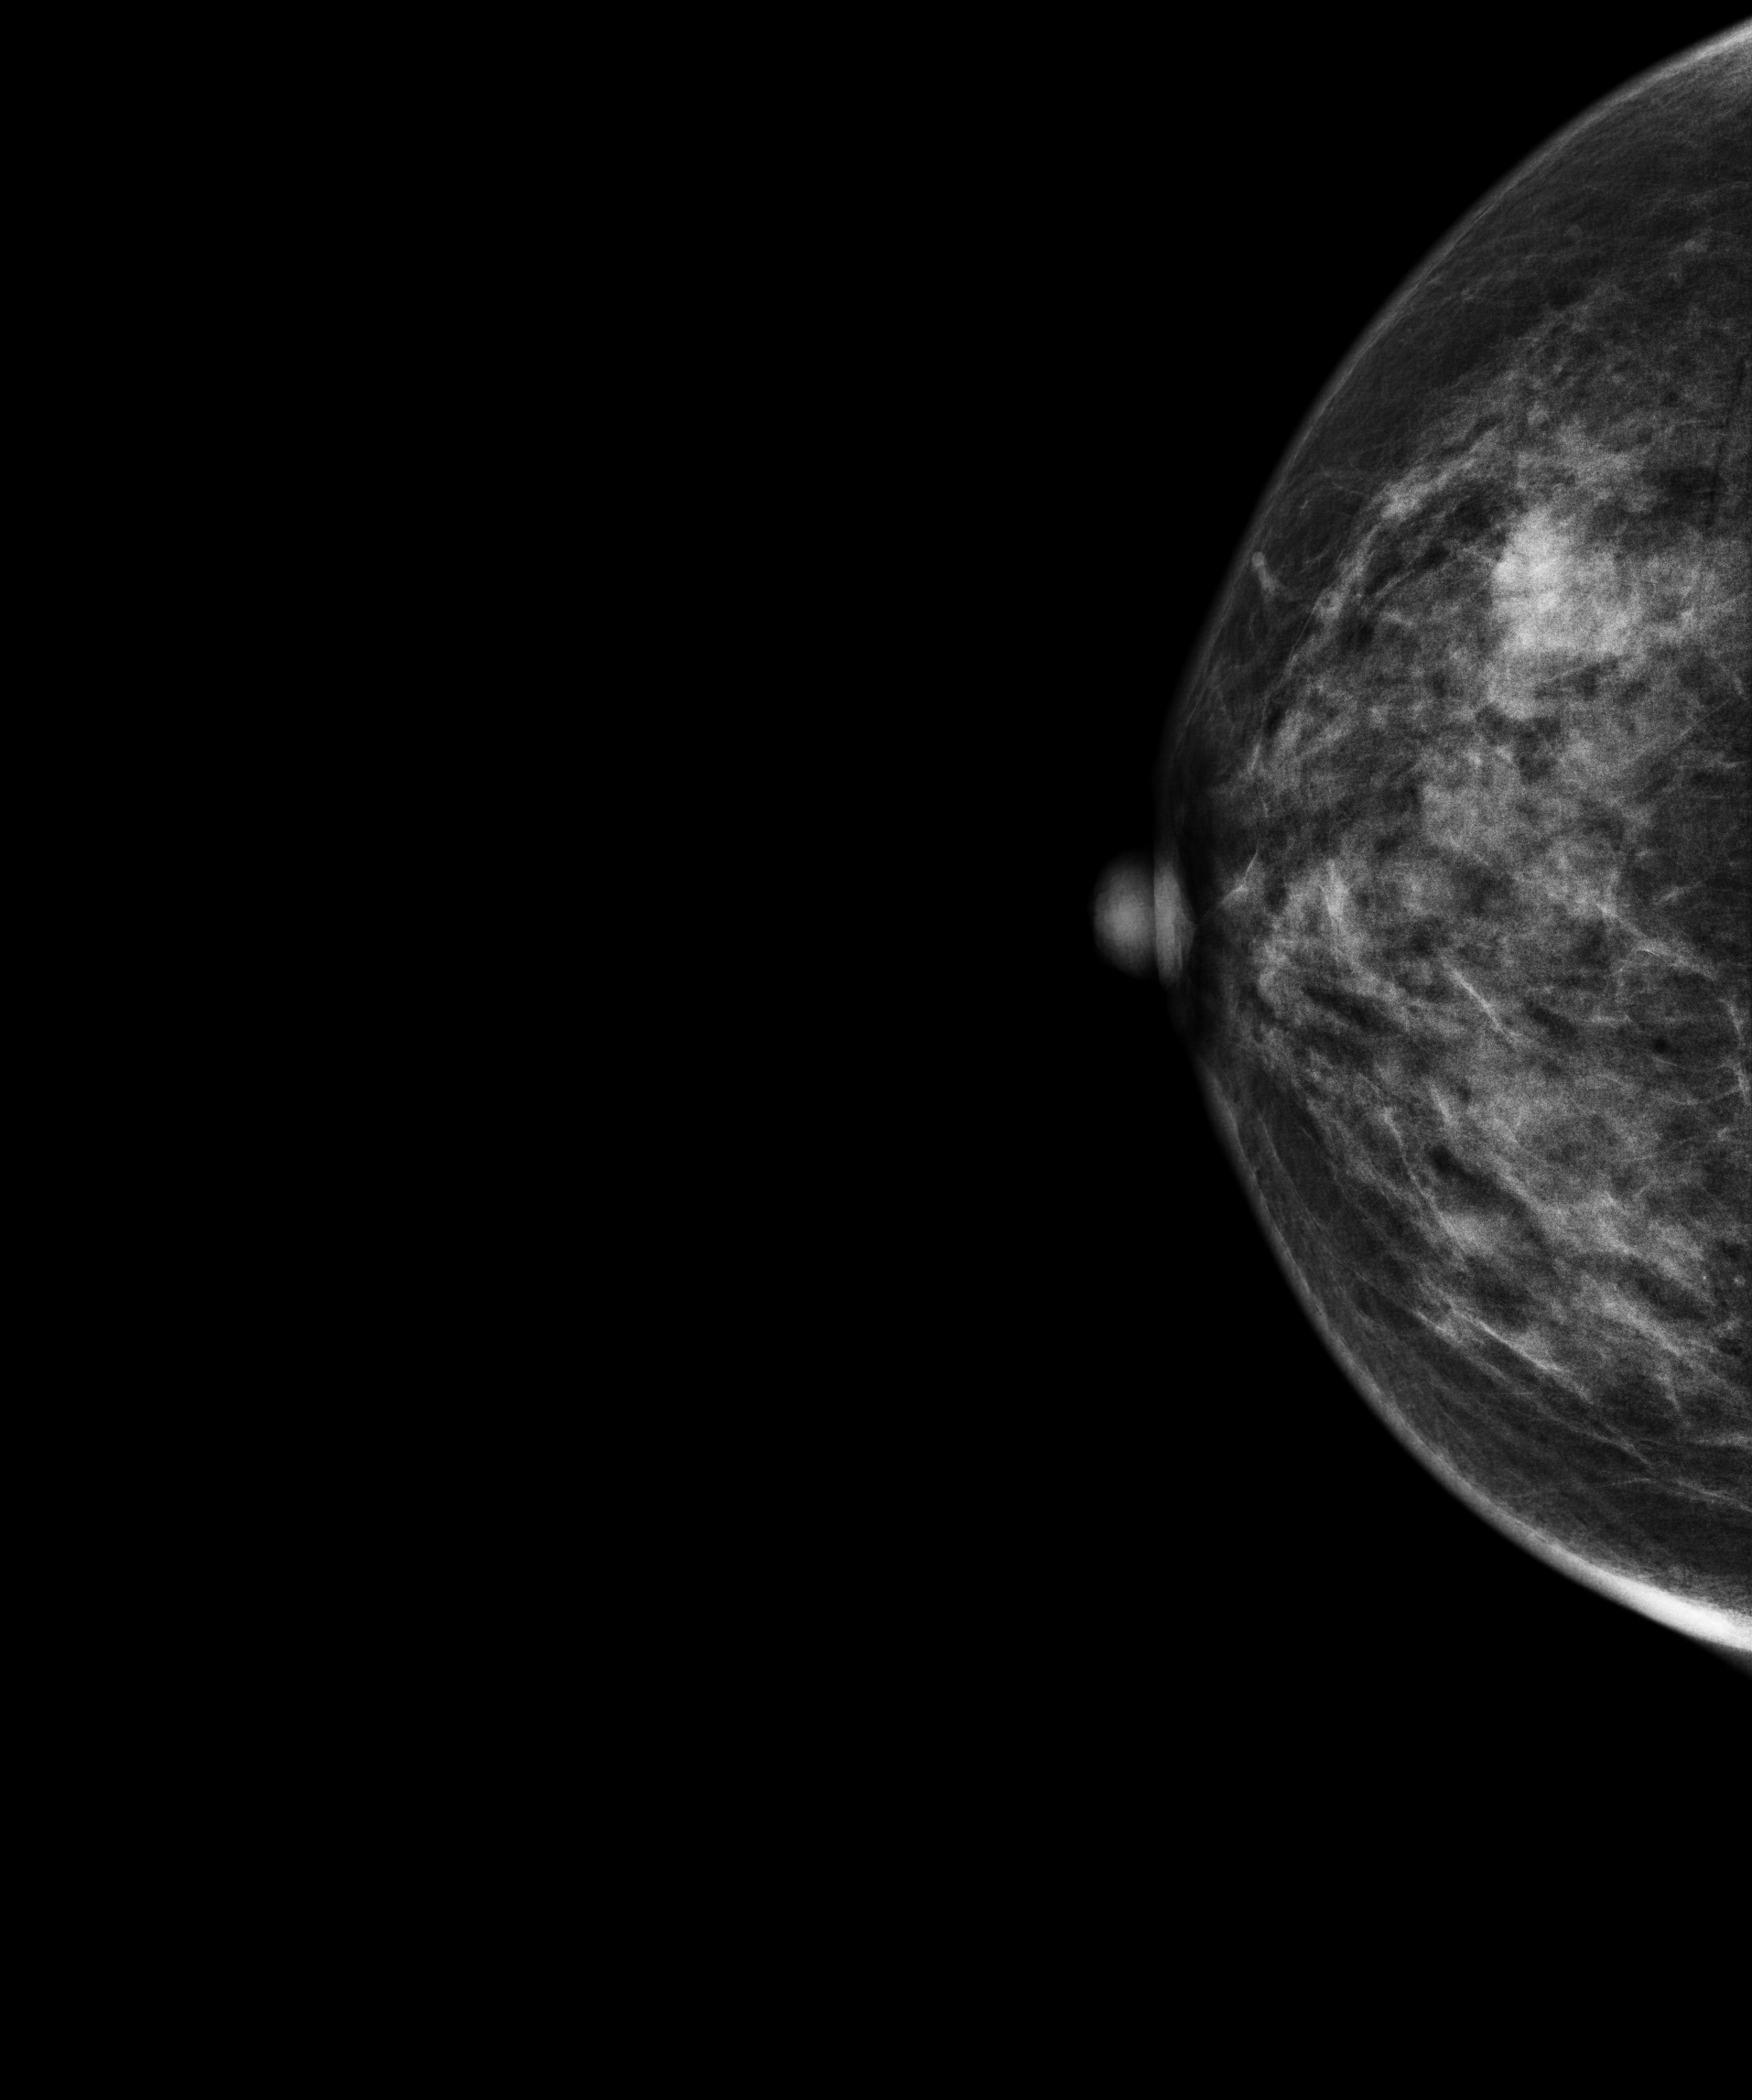
Digital mammography. Right breast, cranio-caudal projection. 49-year-old patient.
This breast has a mass, histologically confirmed malignant.